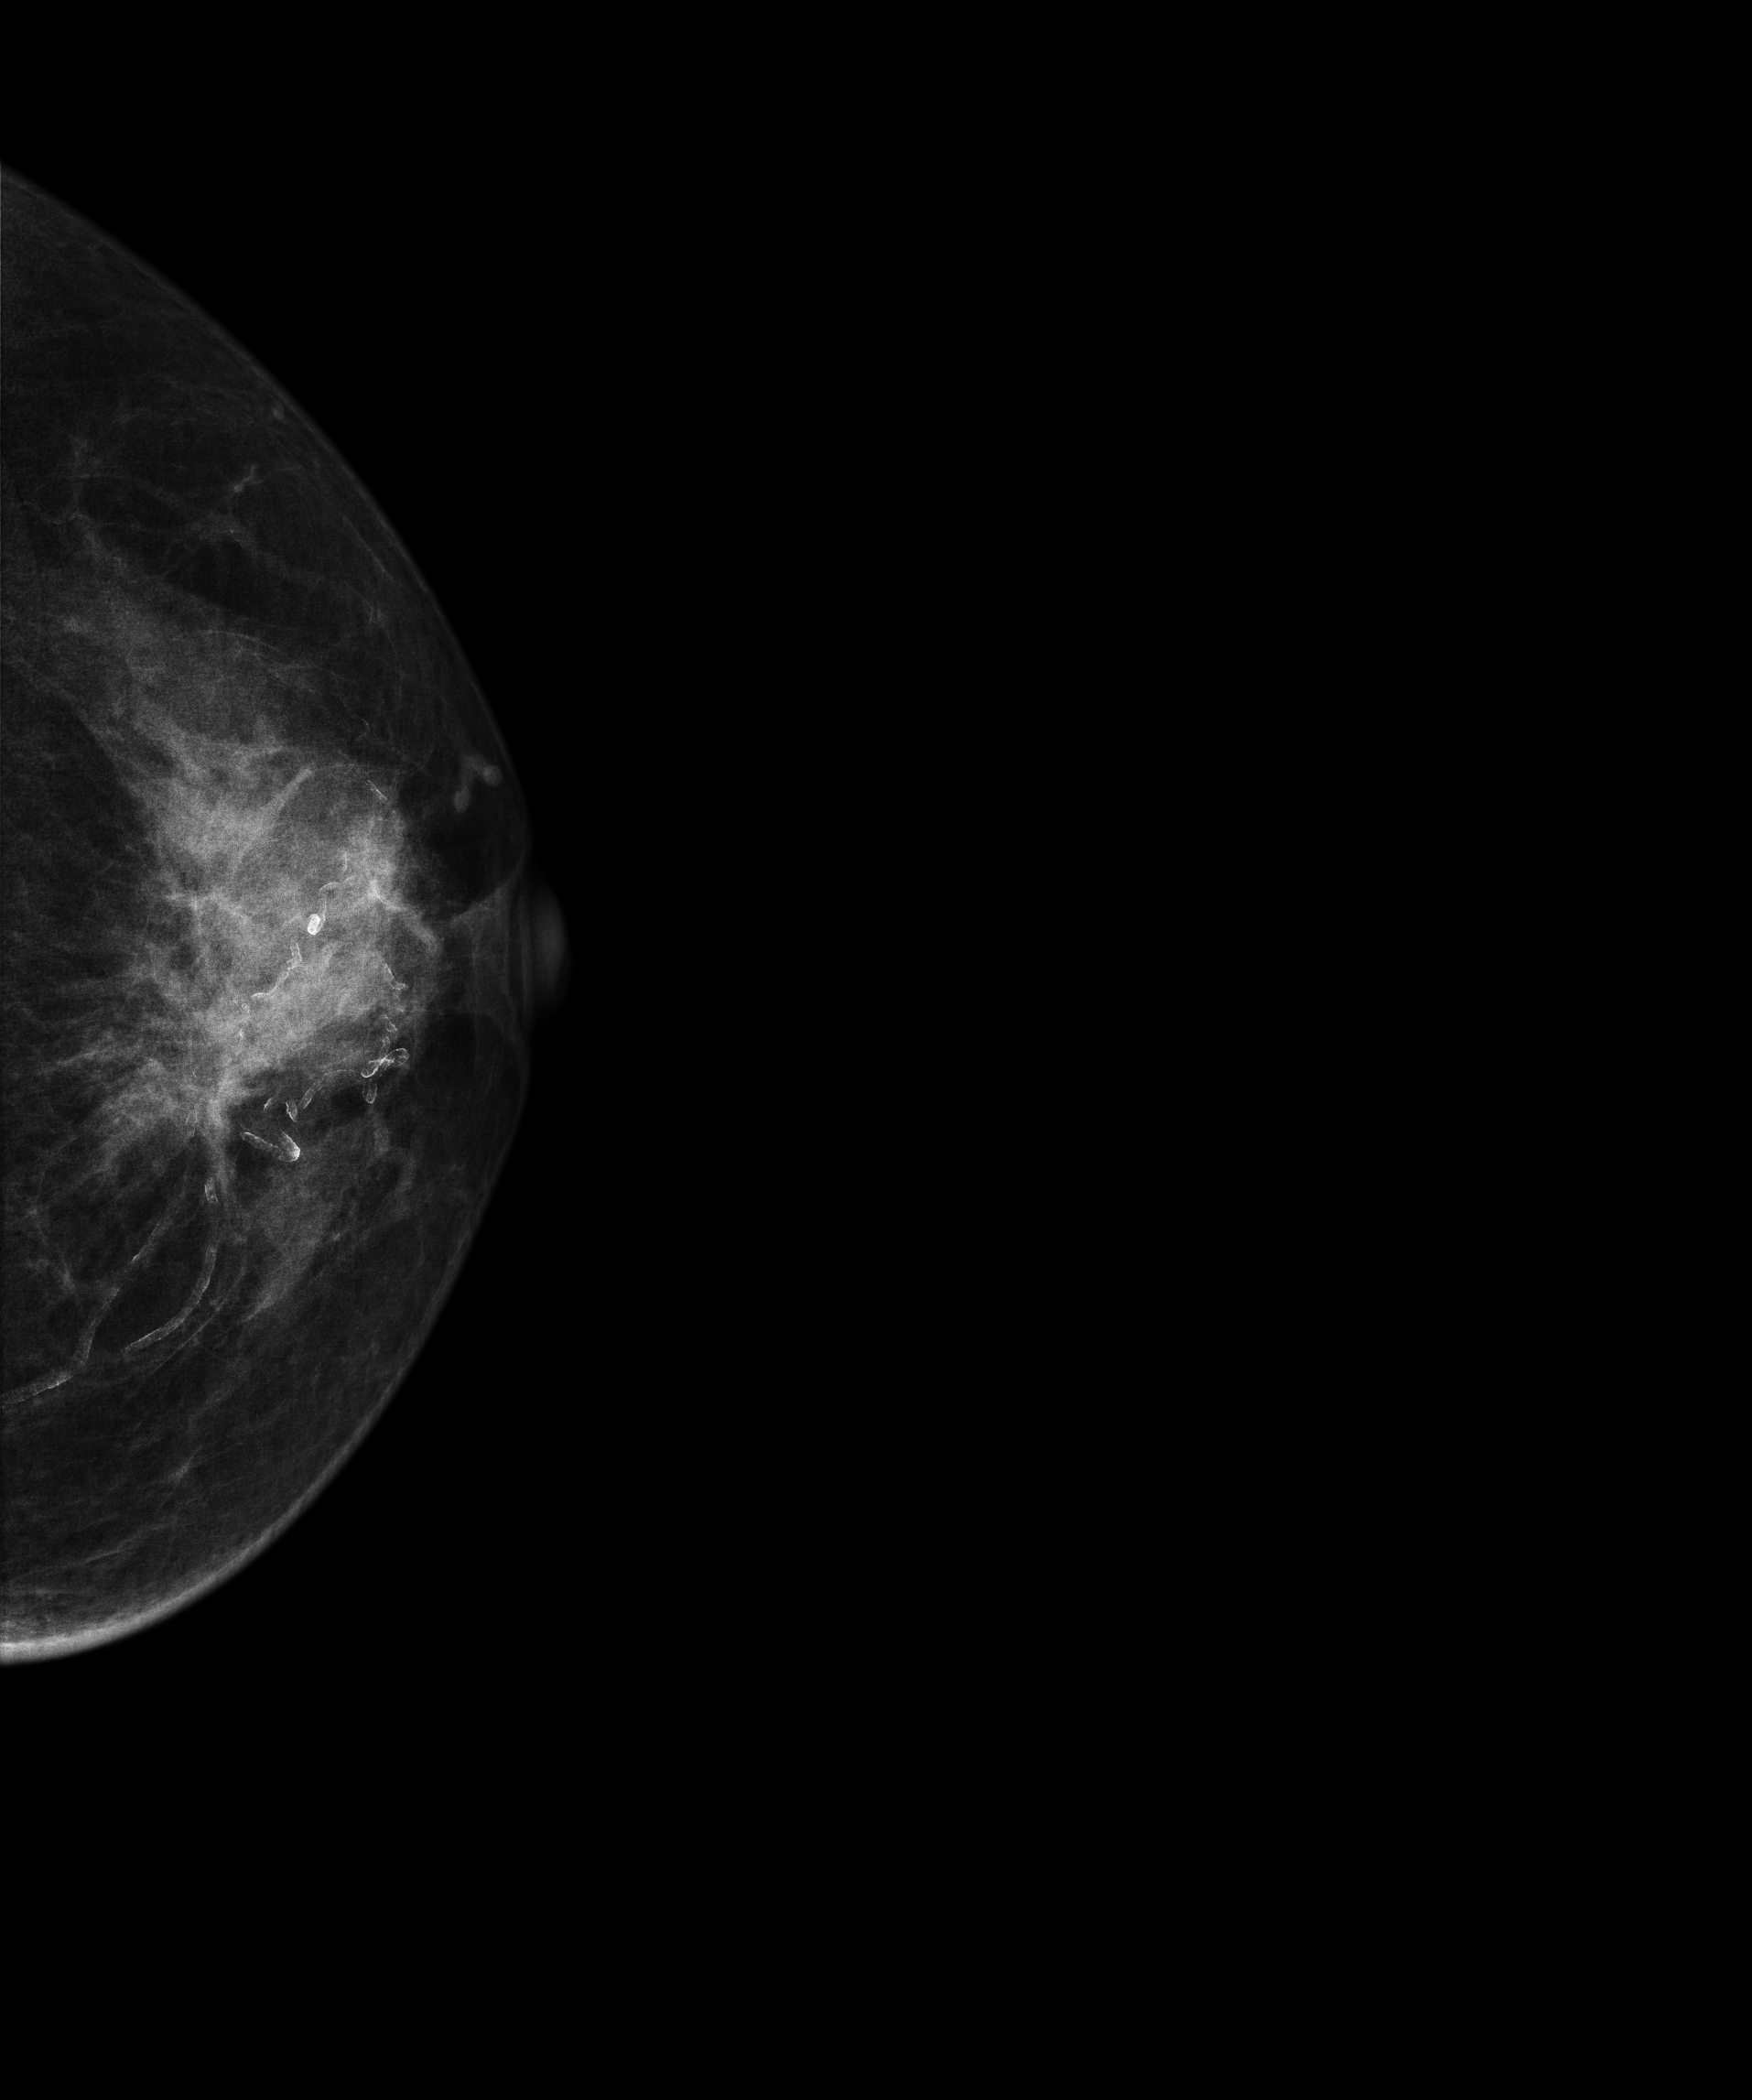
Mammogram — left cranio-caudal. 82 y/o patient.
This breast has a mass, pathology-confirmed malignant.